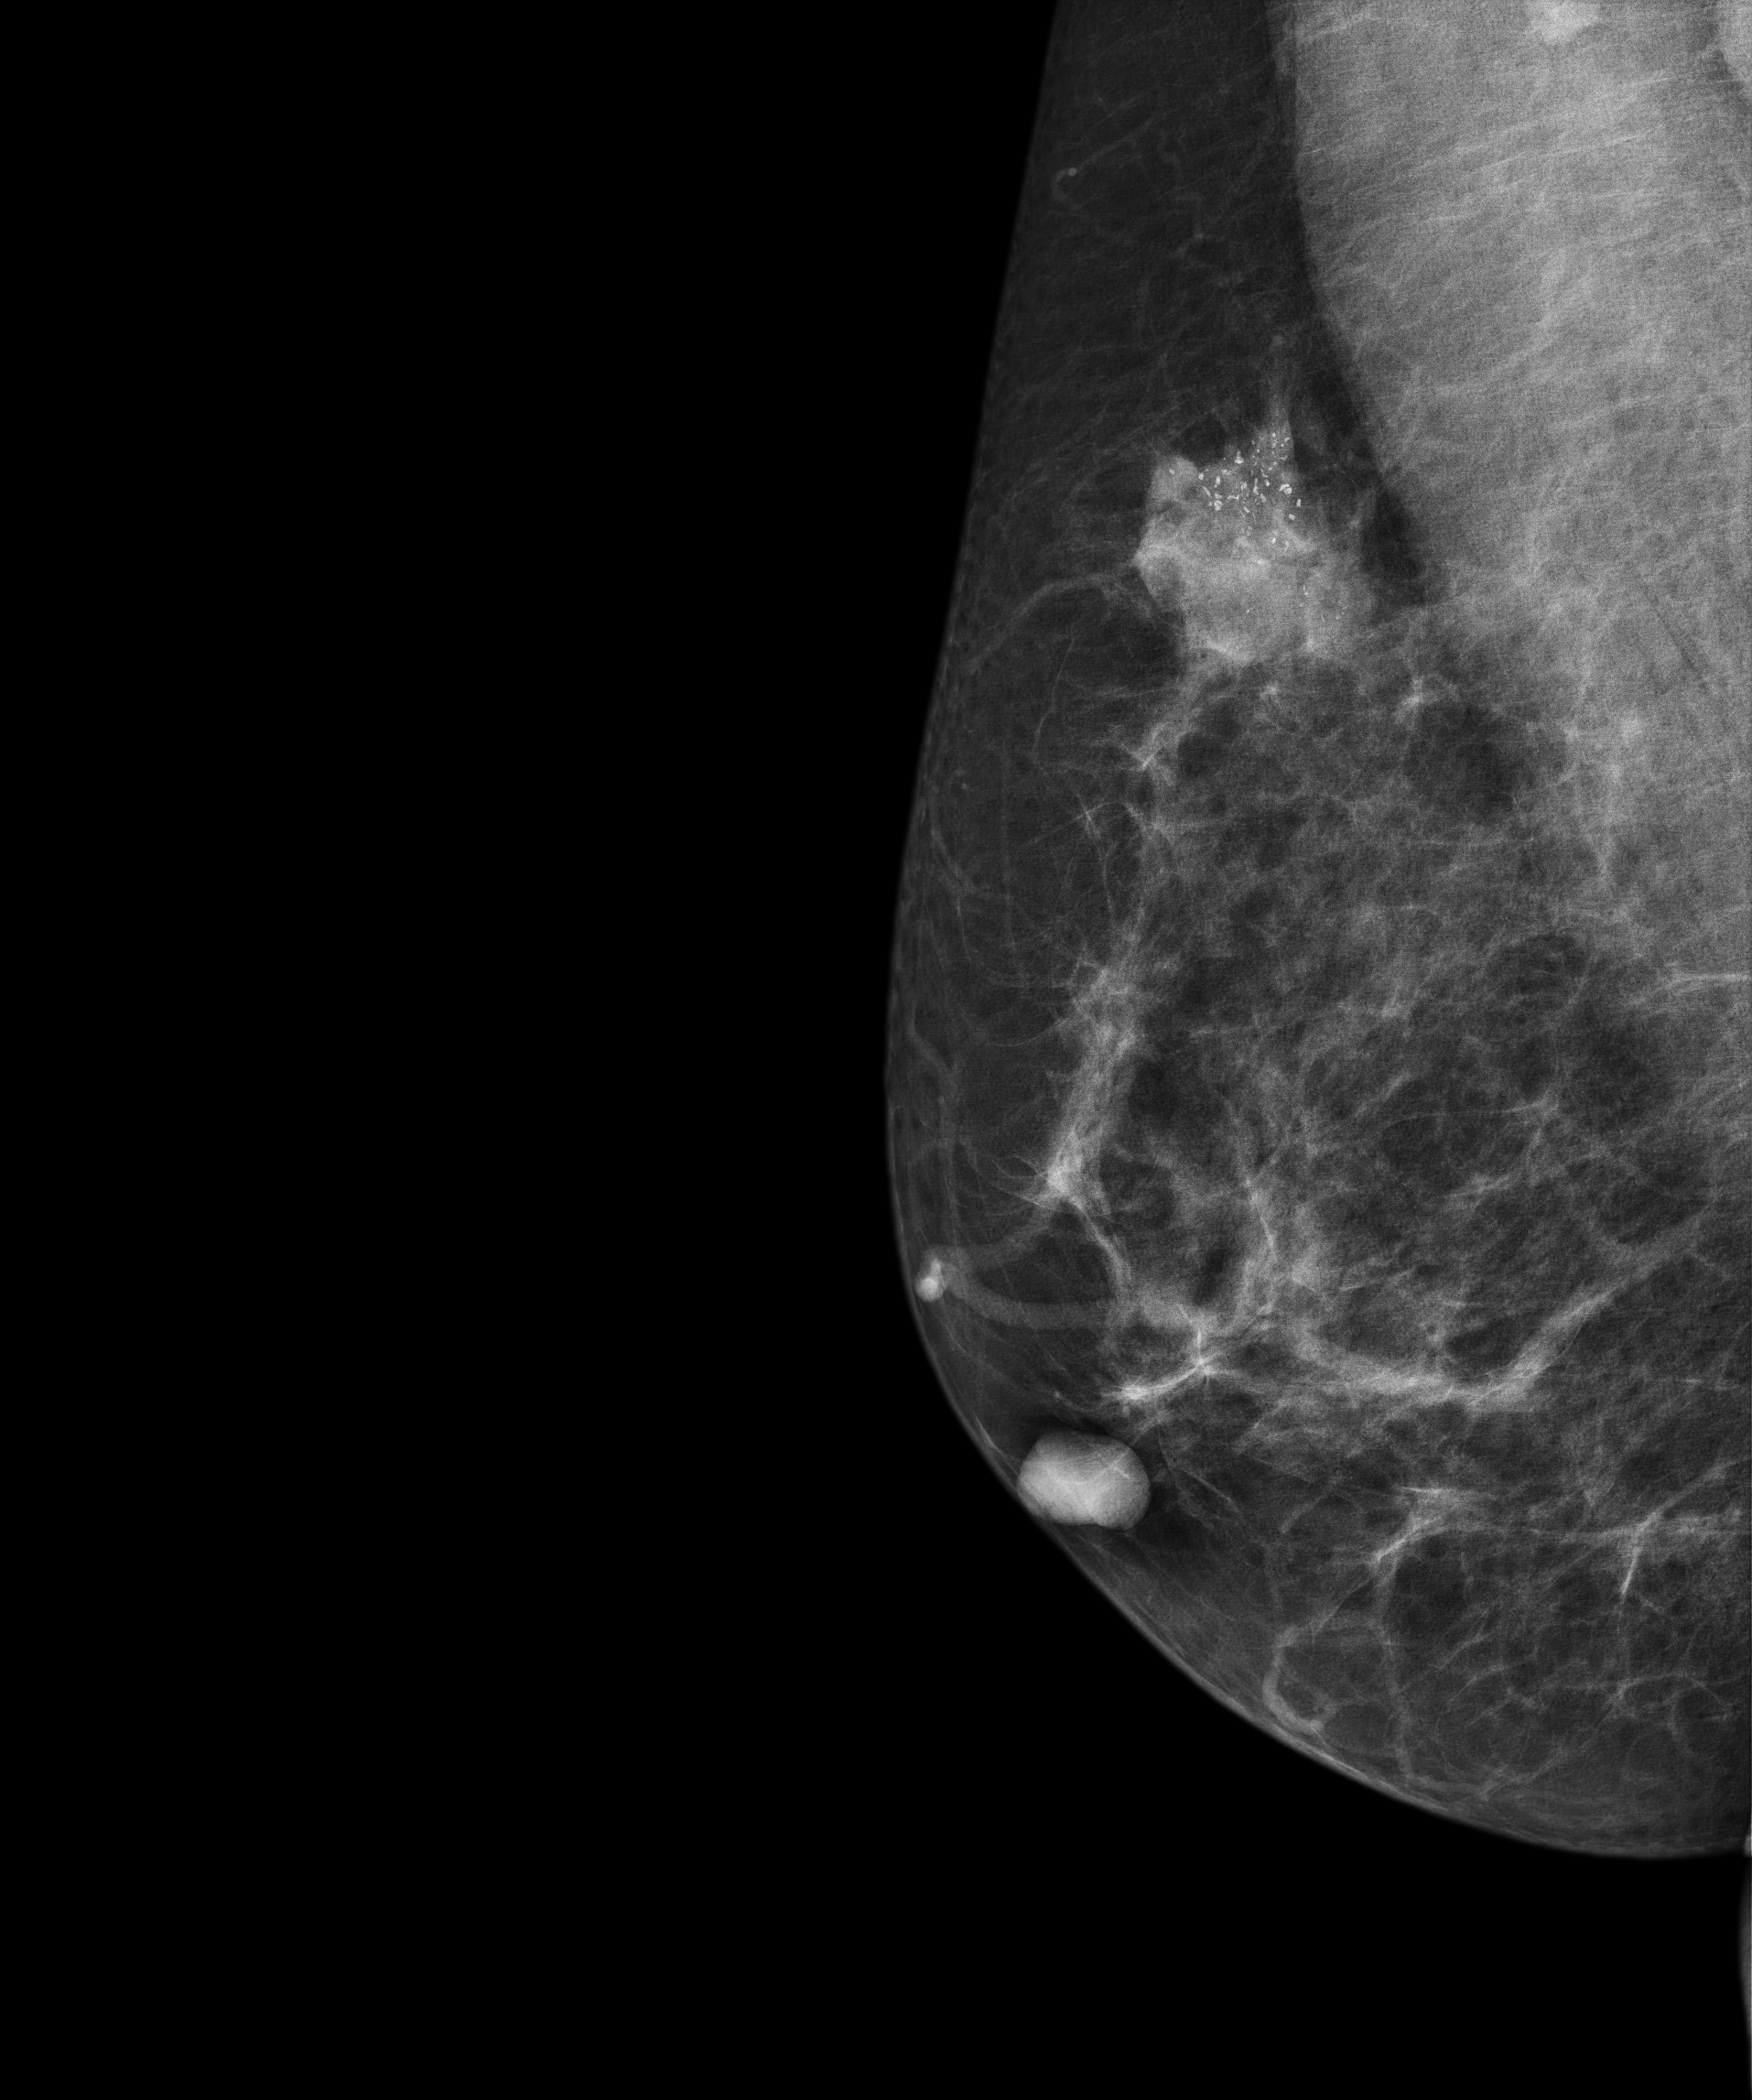
Right-breast mammogram, medio-lateral oblique. Patient age 55.
This breast has a mass and calcifications, pathology-confirmed malignant. Molecular subtype: triple-negative.